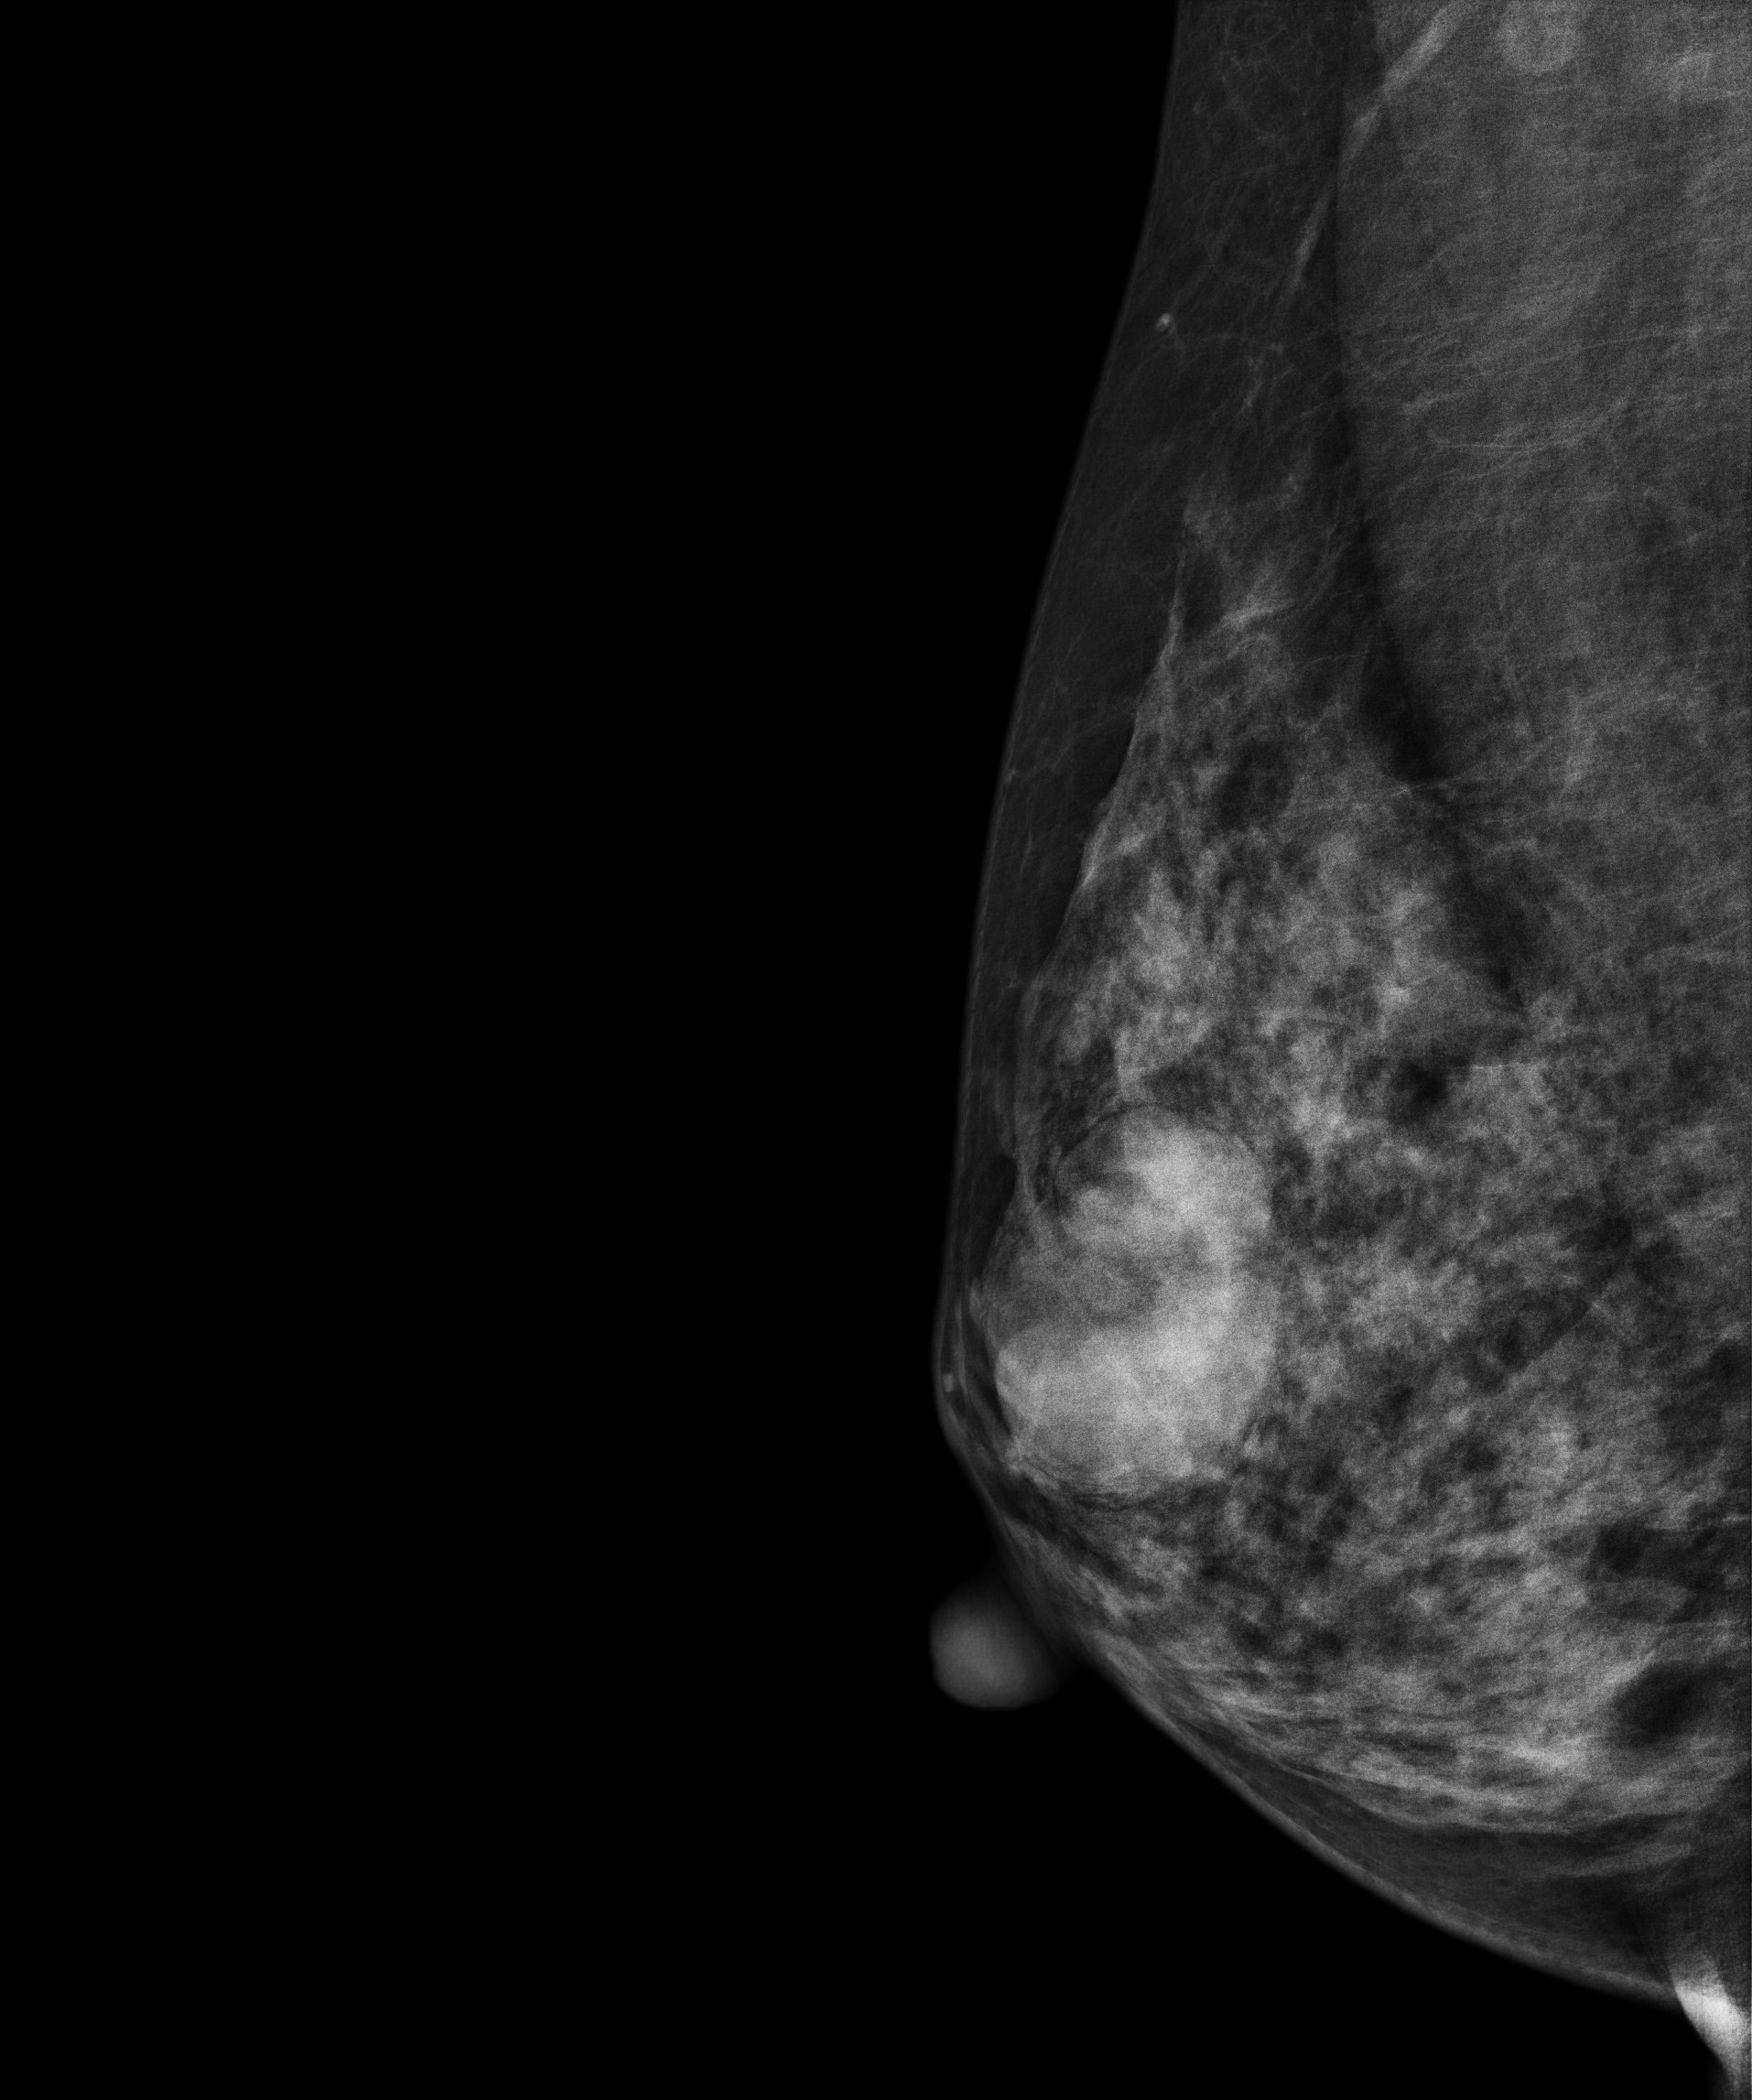
Right-breast mammogram, medio-lateral oblique. Patient age 42.
This breast has a mass, biopsy-confirmed malignant.